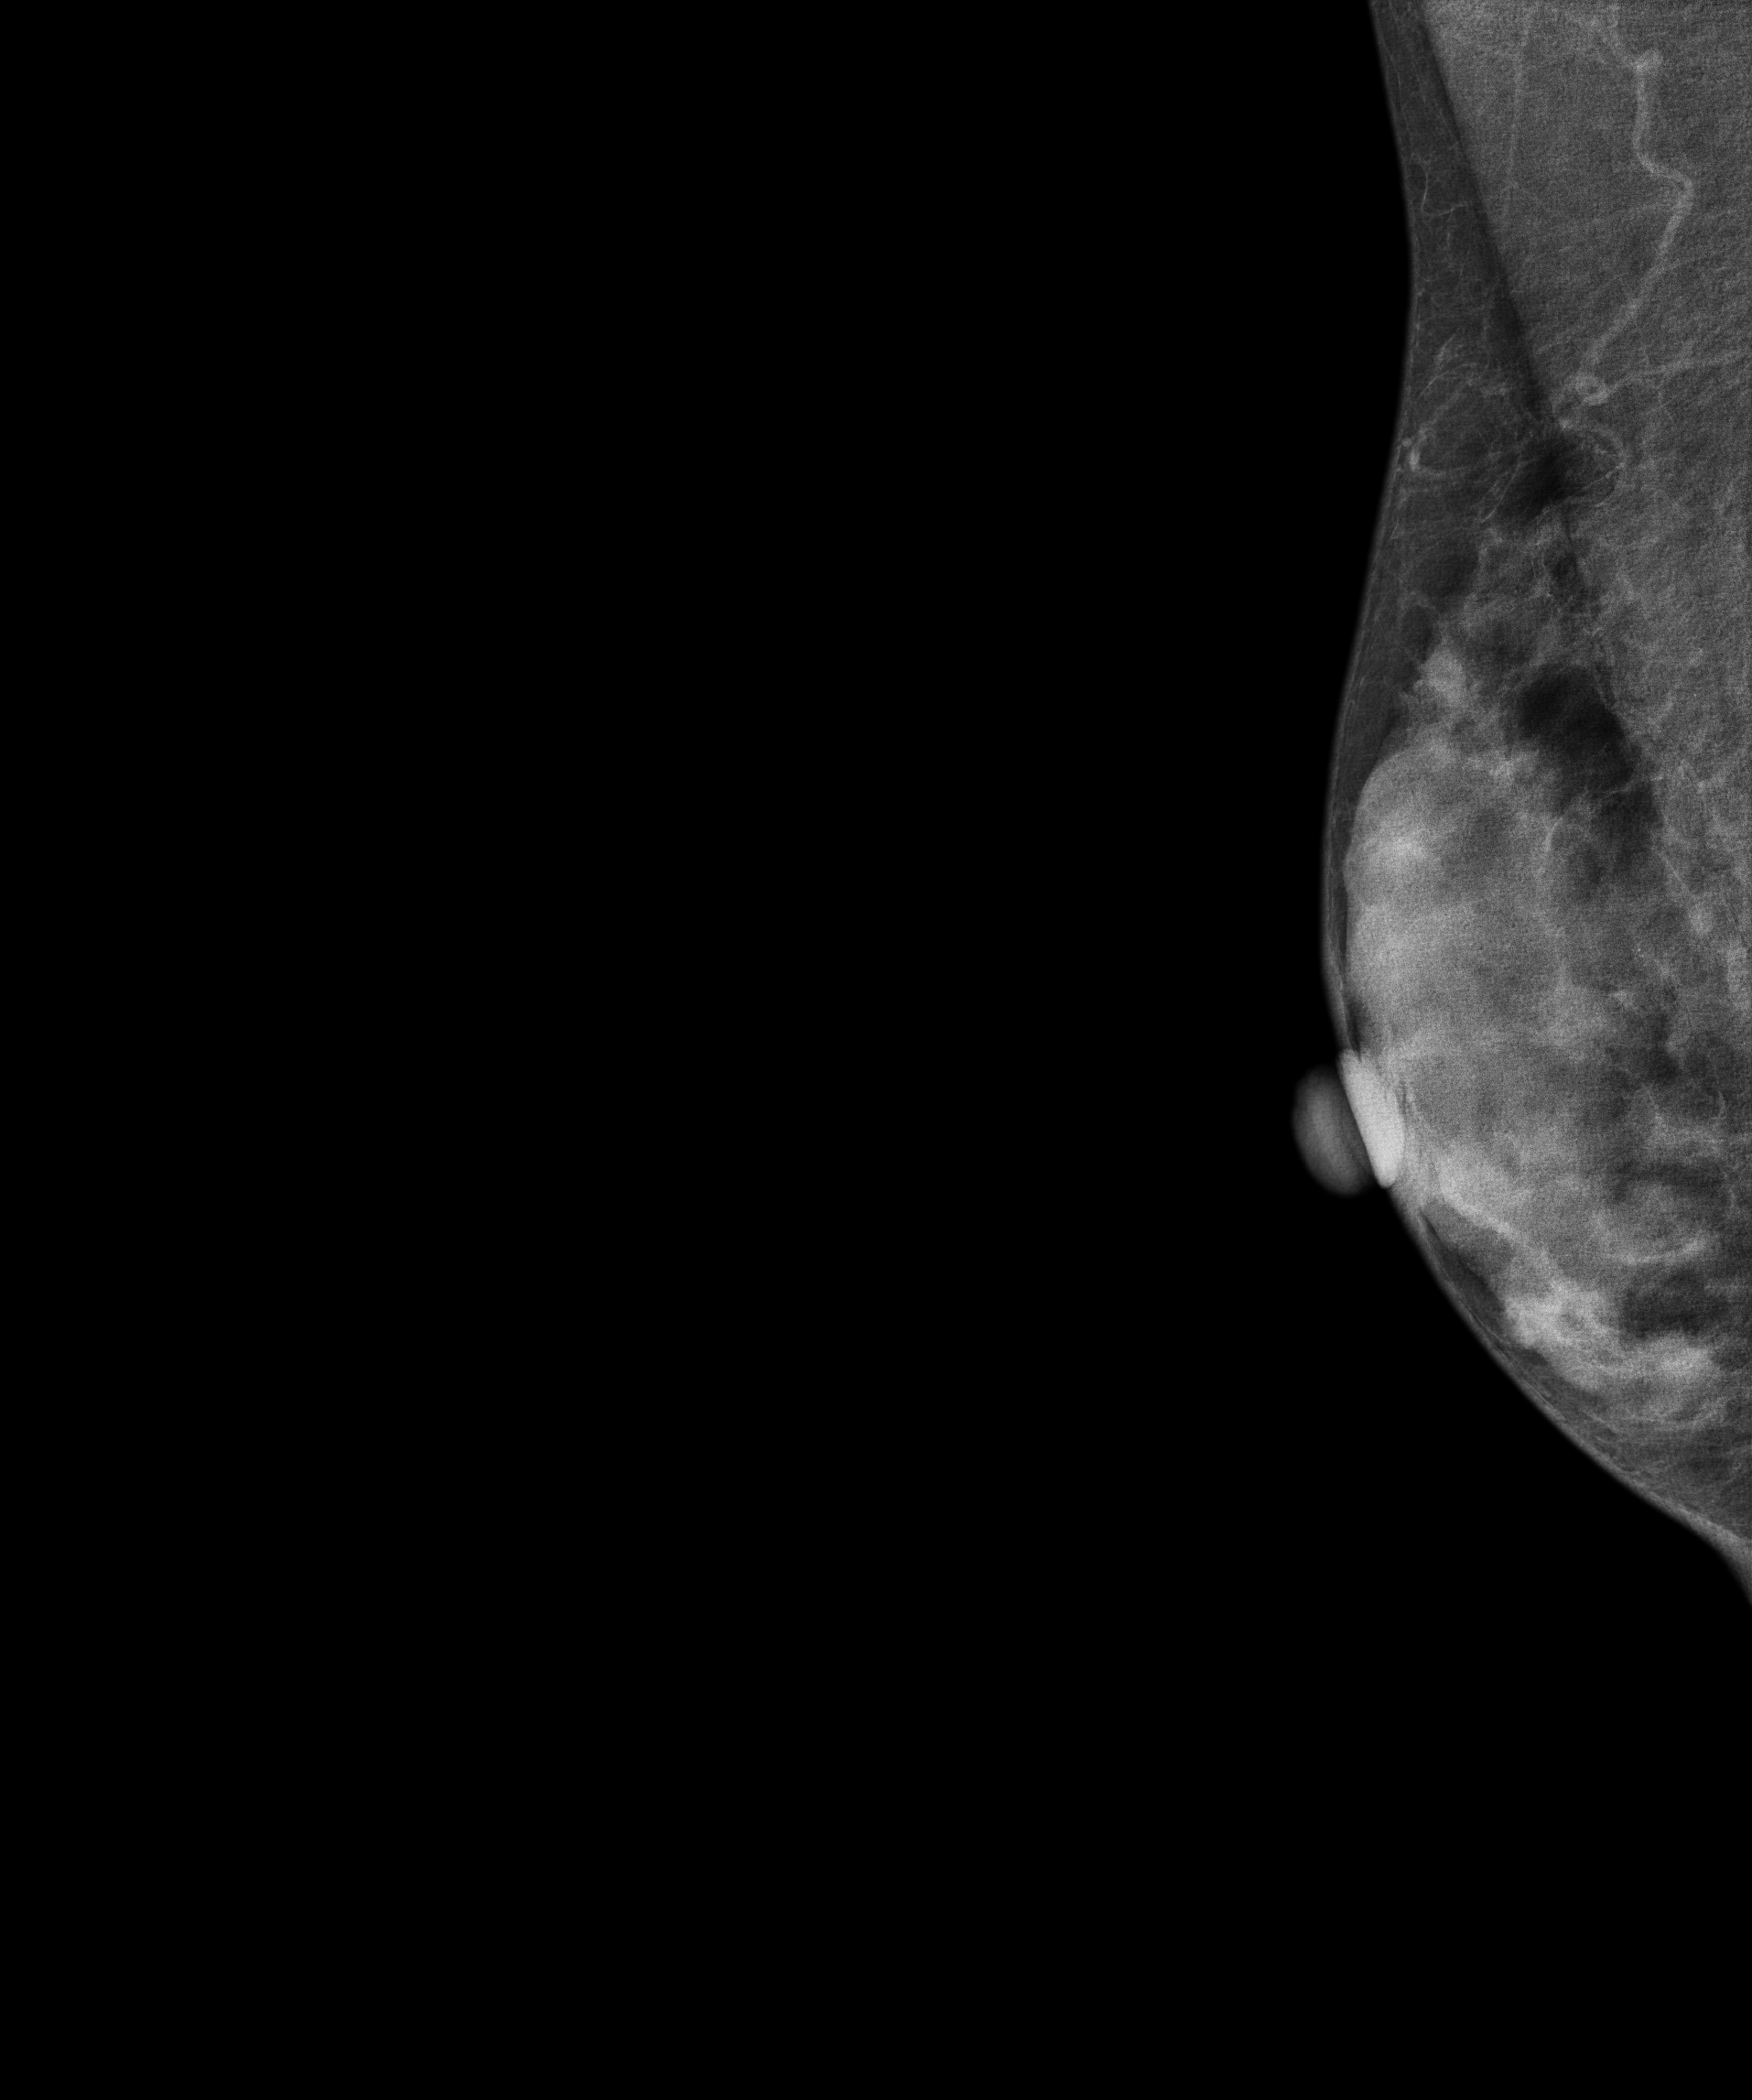
Mammogram, right breast, MLO view. 46-year-old patient.
Contralateral breast — no documented abnormality on this side.